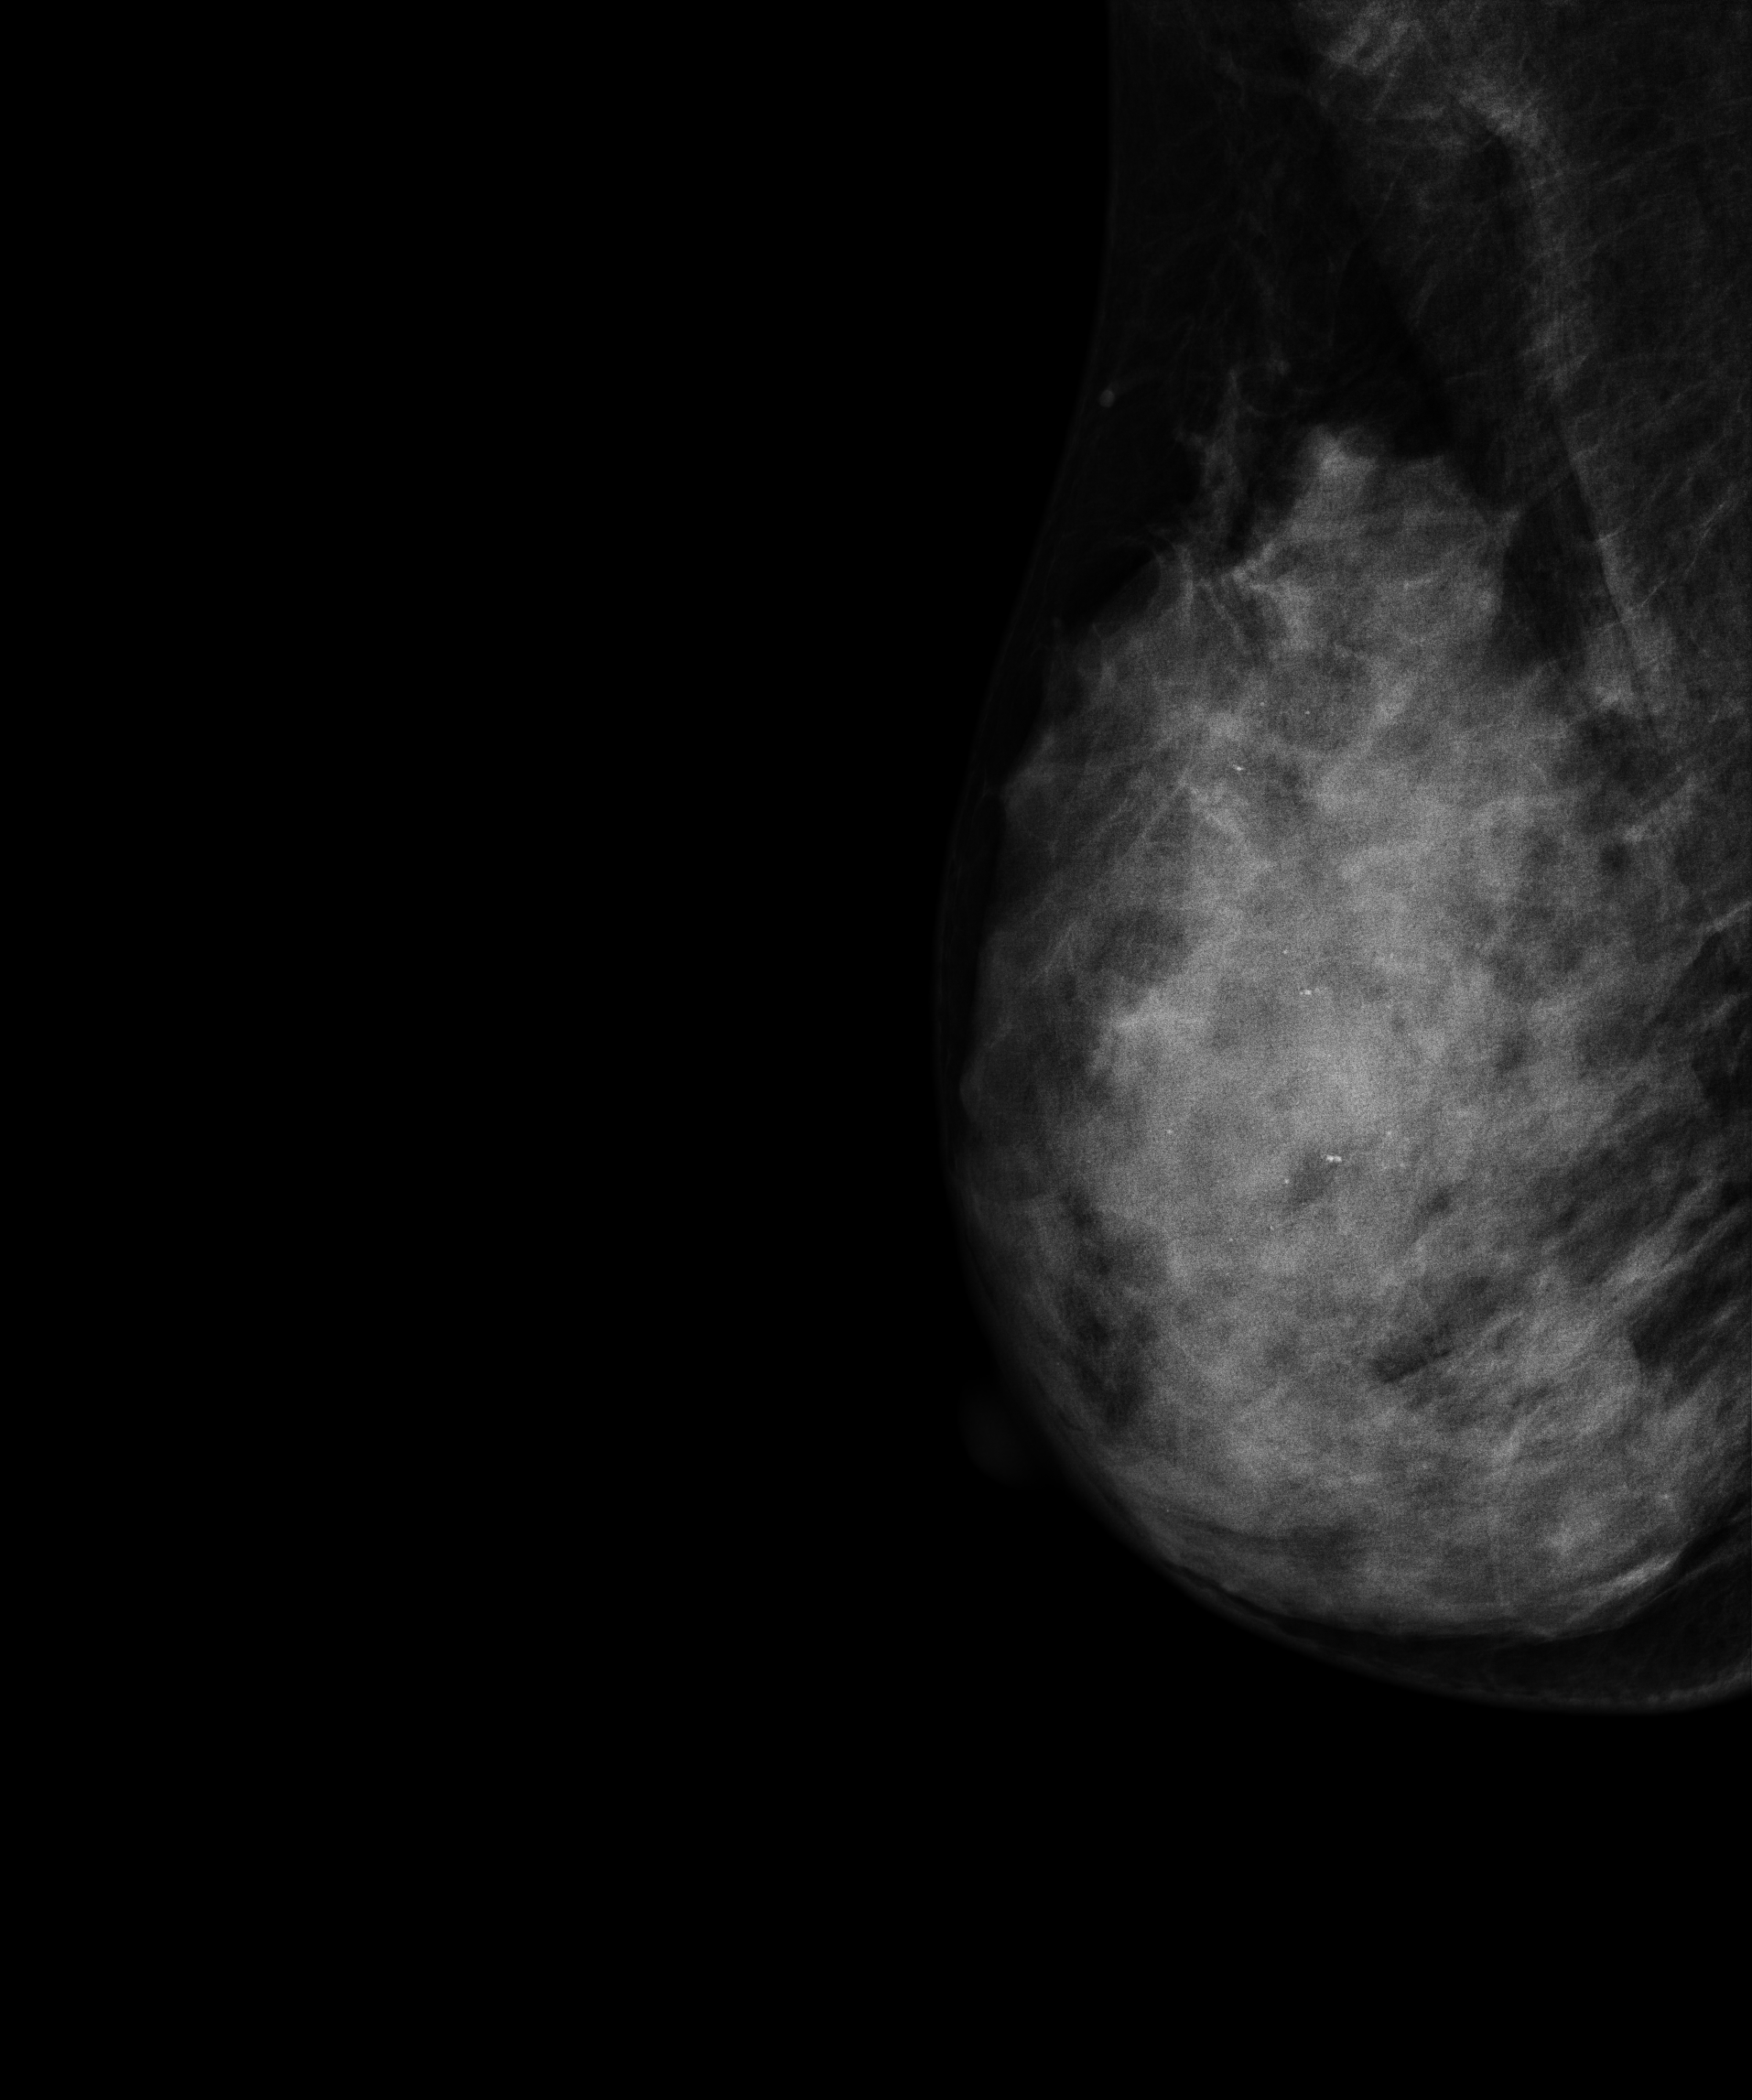
Medio-lateral oblique mammogram of the right breast. Patient age 43.
This breast has calcifications, pathology-confirmed benign.